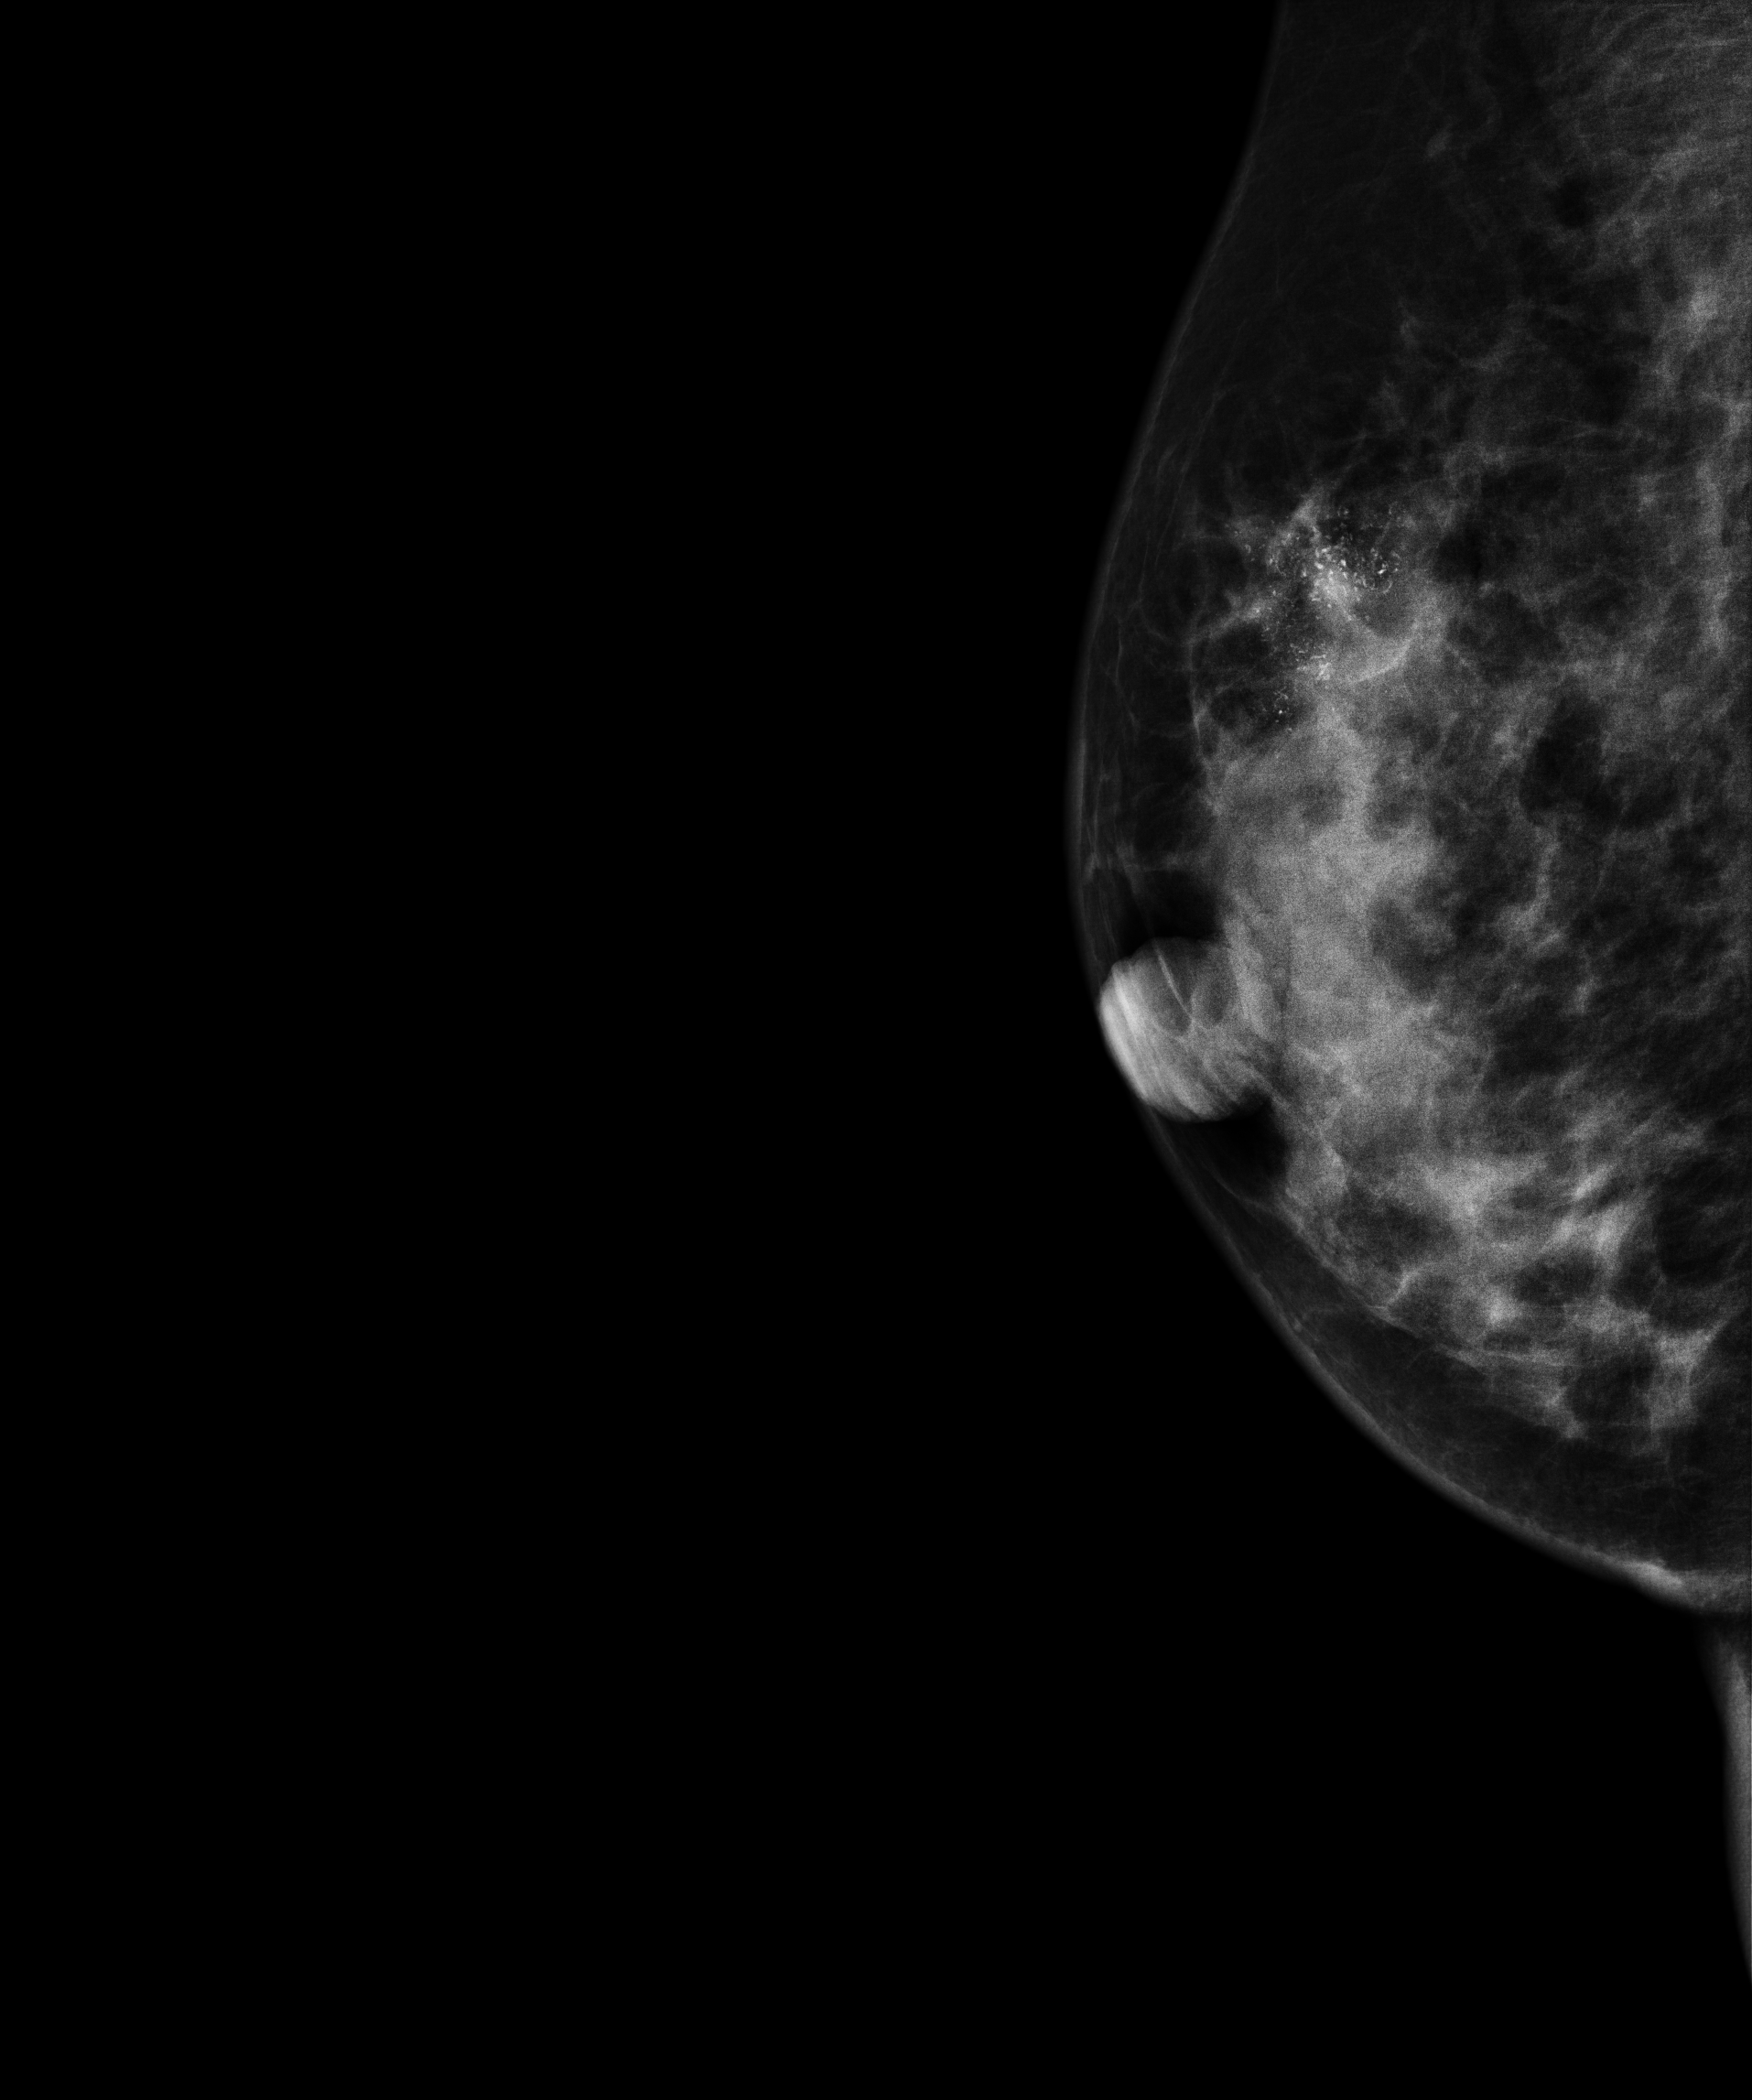
Mammogram — right medio-lateral oblique. Patient age 44.
This breast has calcifications, histologically confirmed malignant.